CC mammogram of the right breast. Patient age 65.
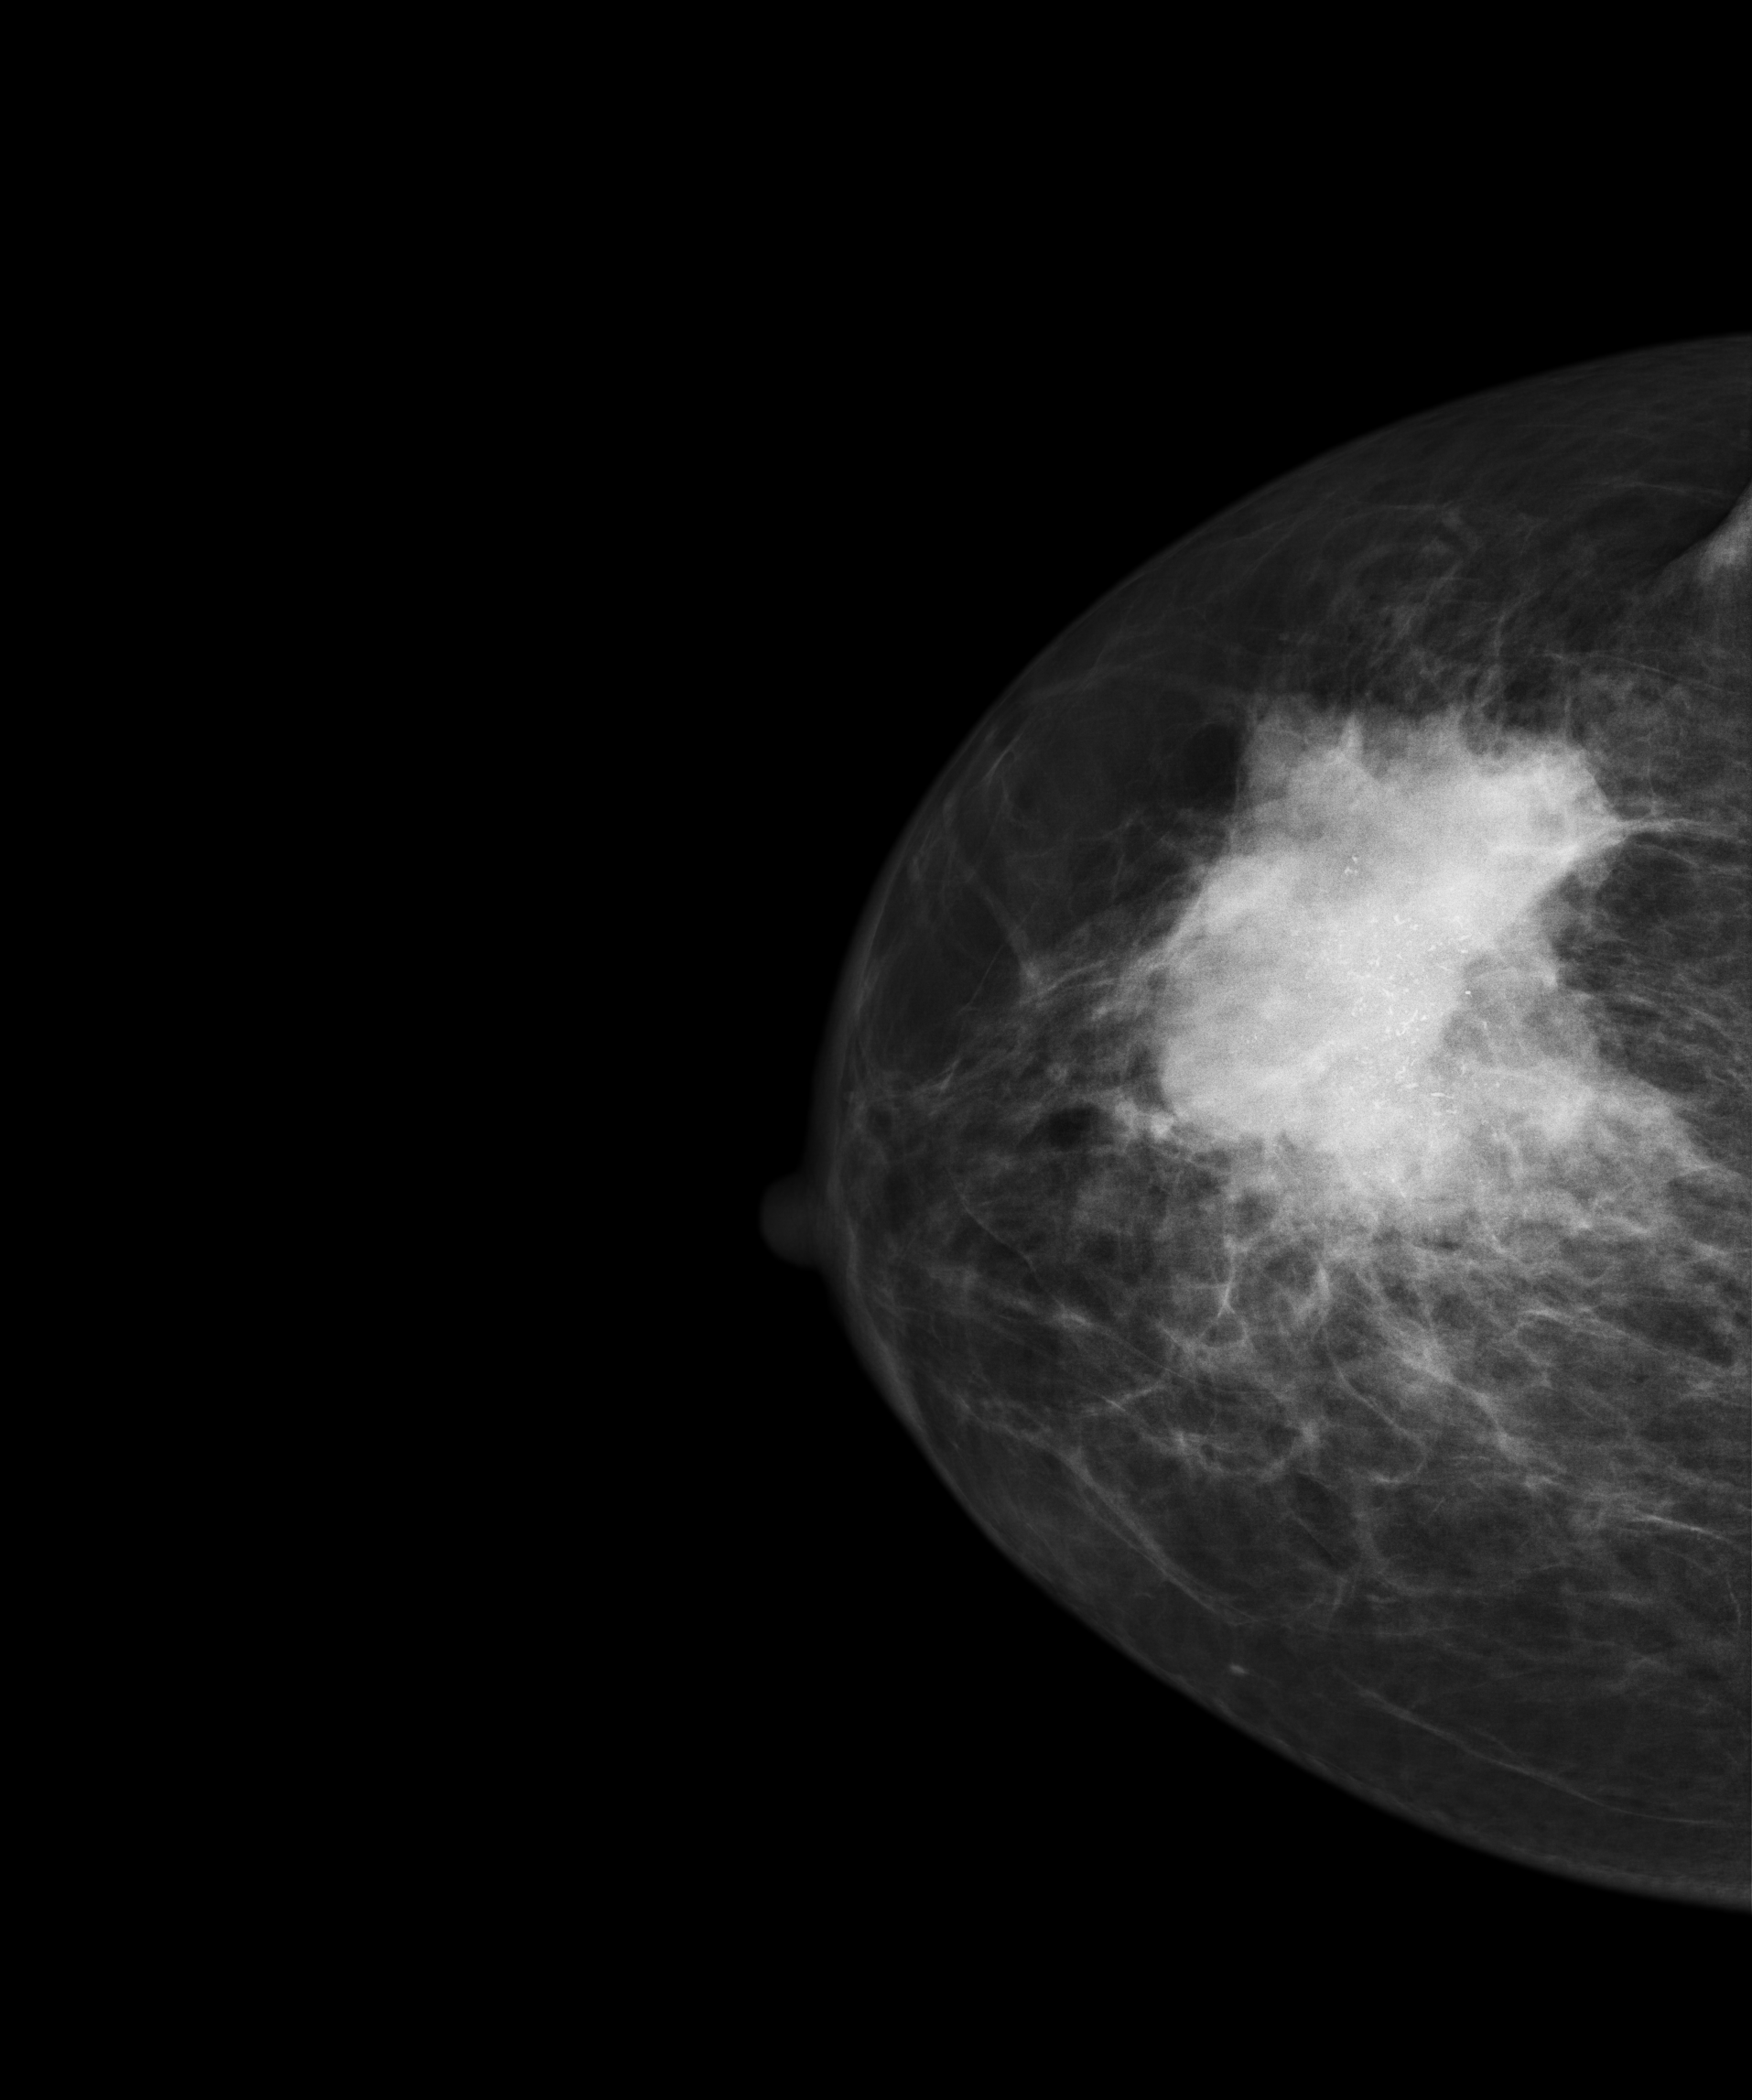
This breast has a mass and calcifications, biopsy-proven malignant.